Digital mammography. Right breast, CC projection. Patient age 78.
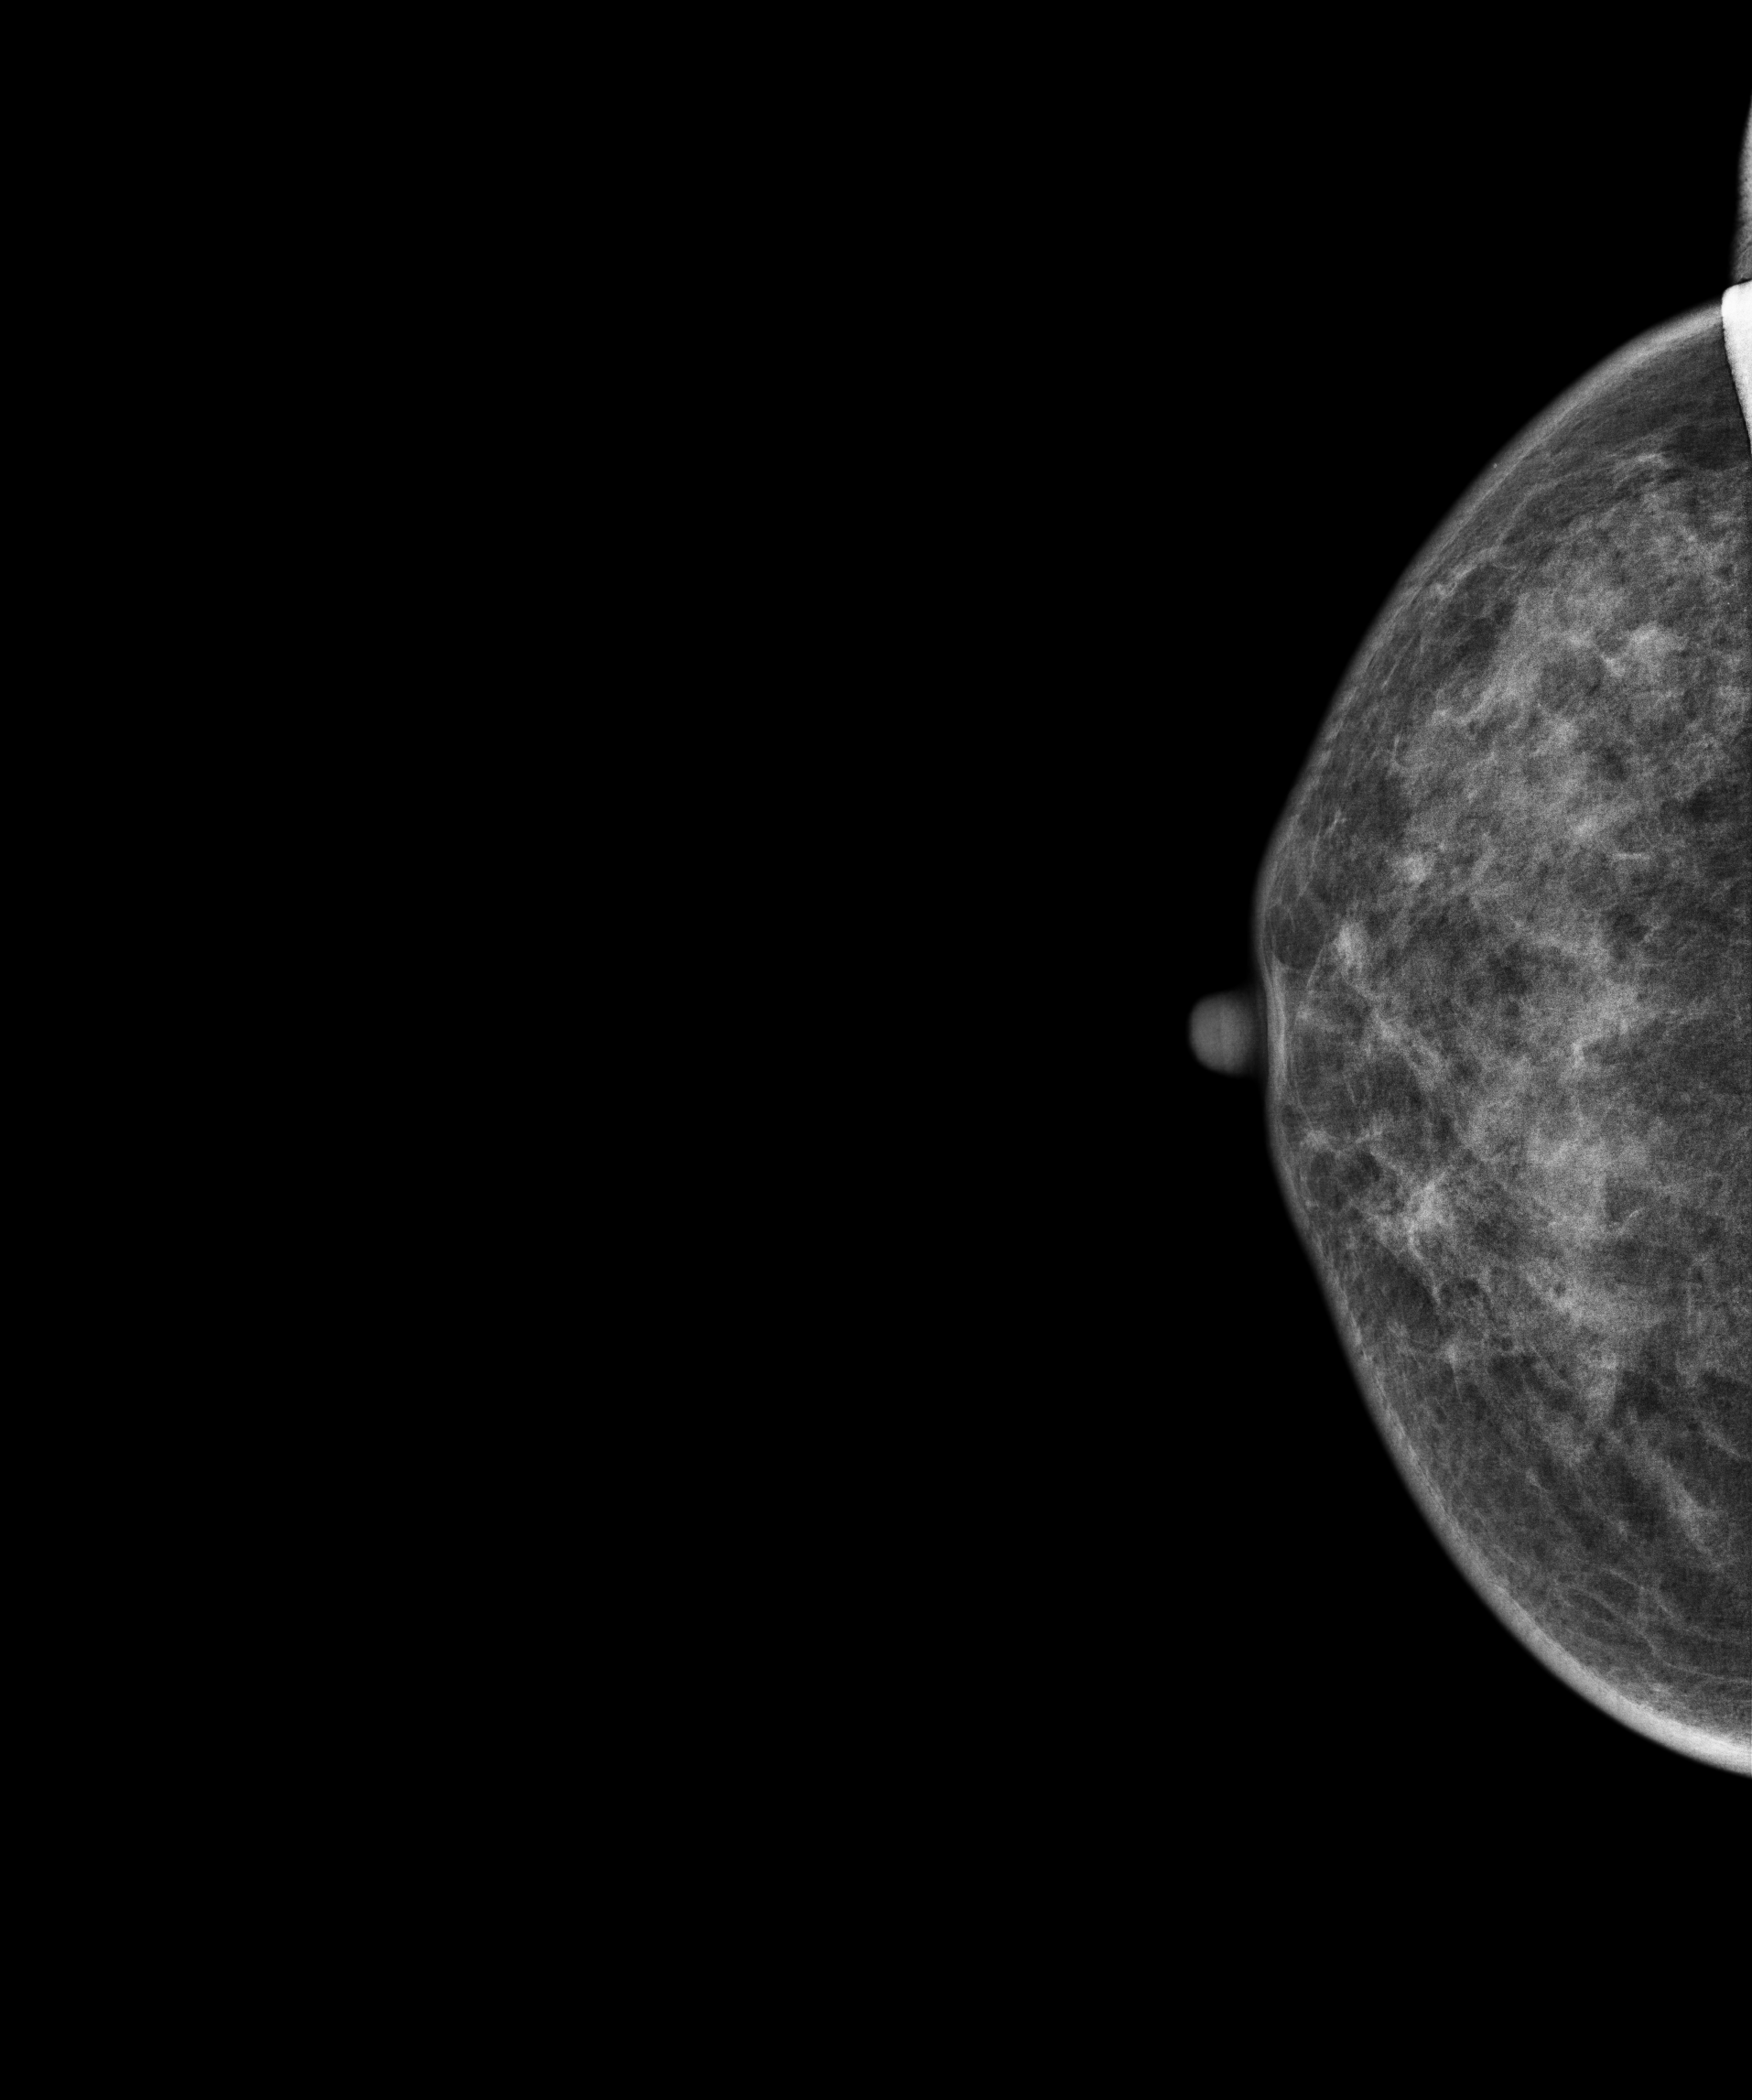
Contralateral breast — no documented abnormality on this side.